Mammogram, left breast, cranio-caudal view. 46-year-old patient.
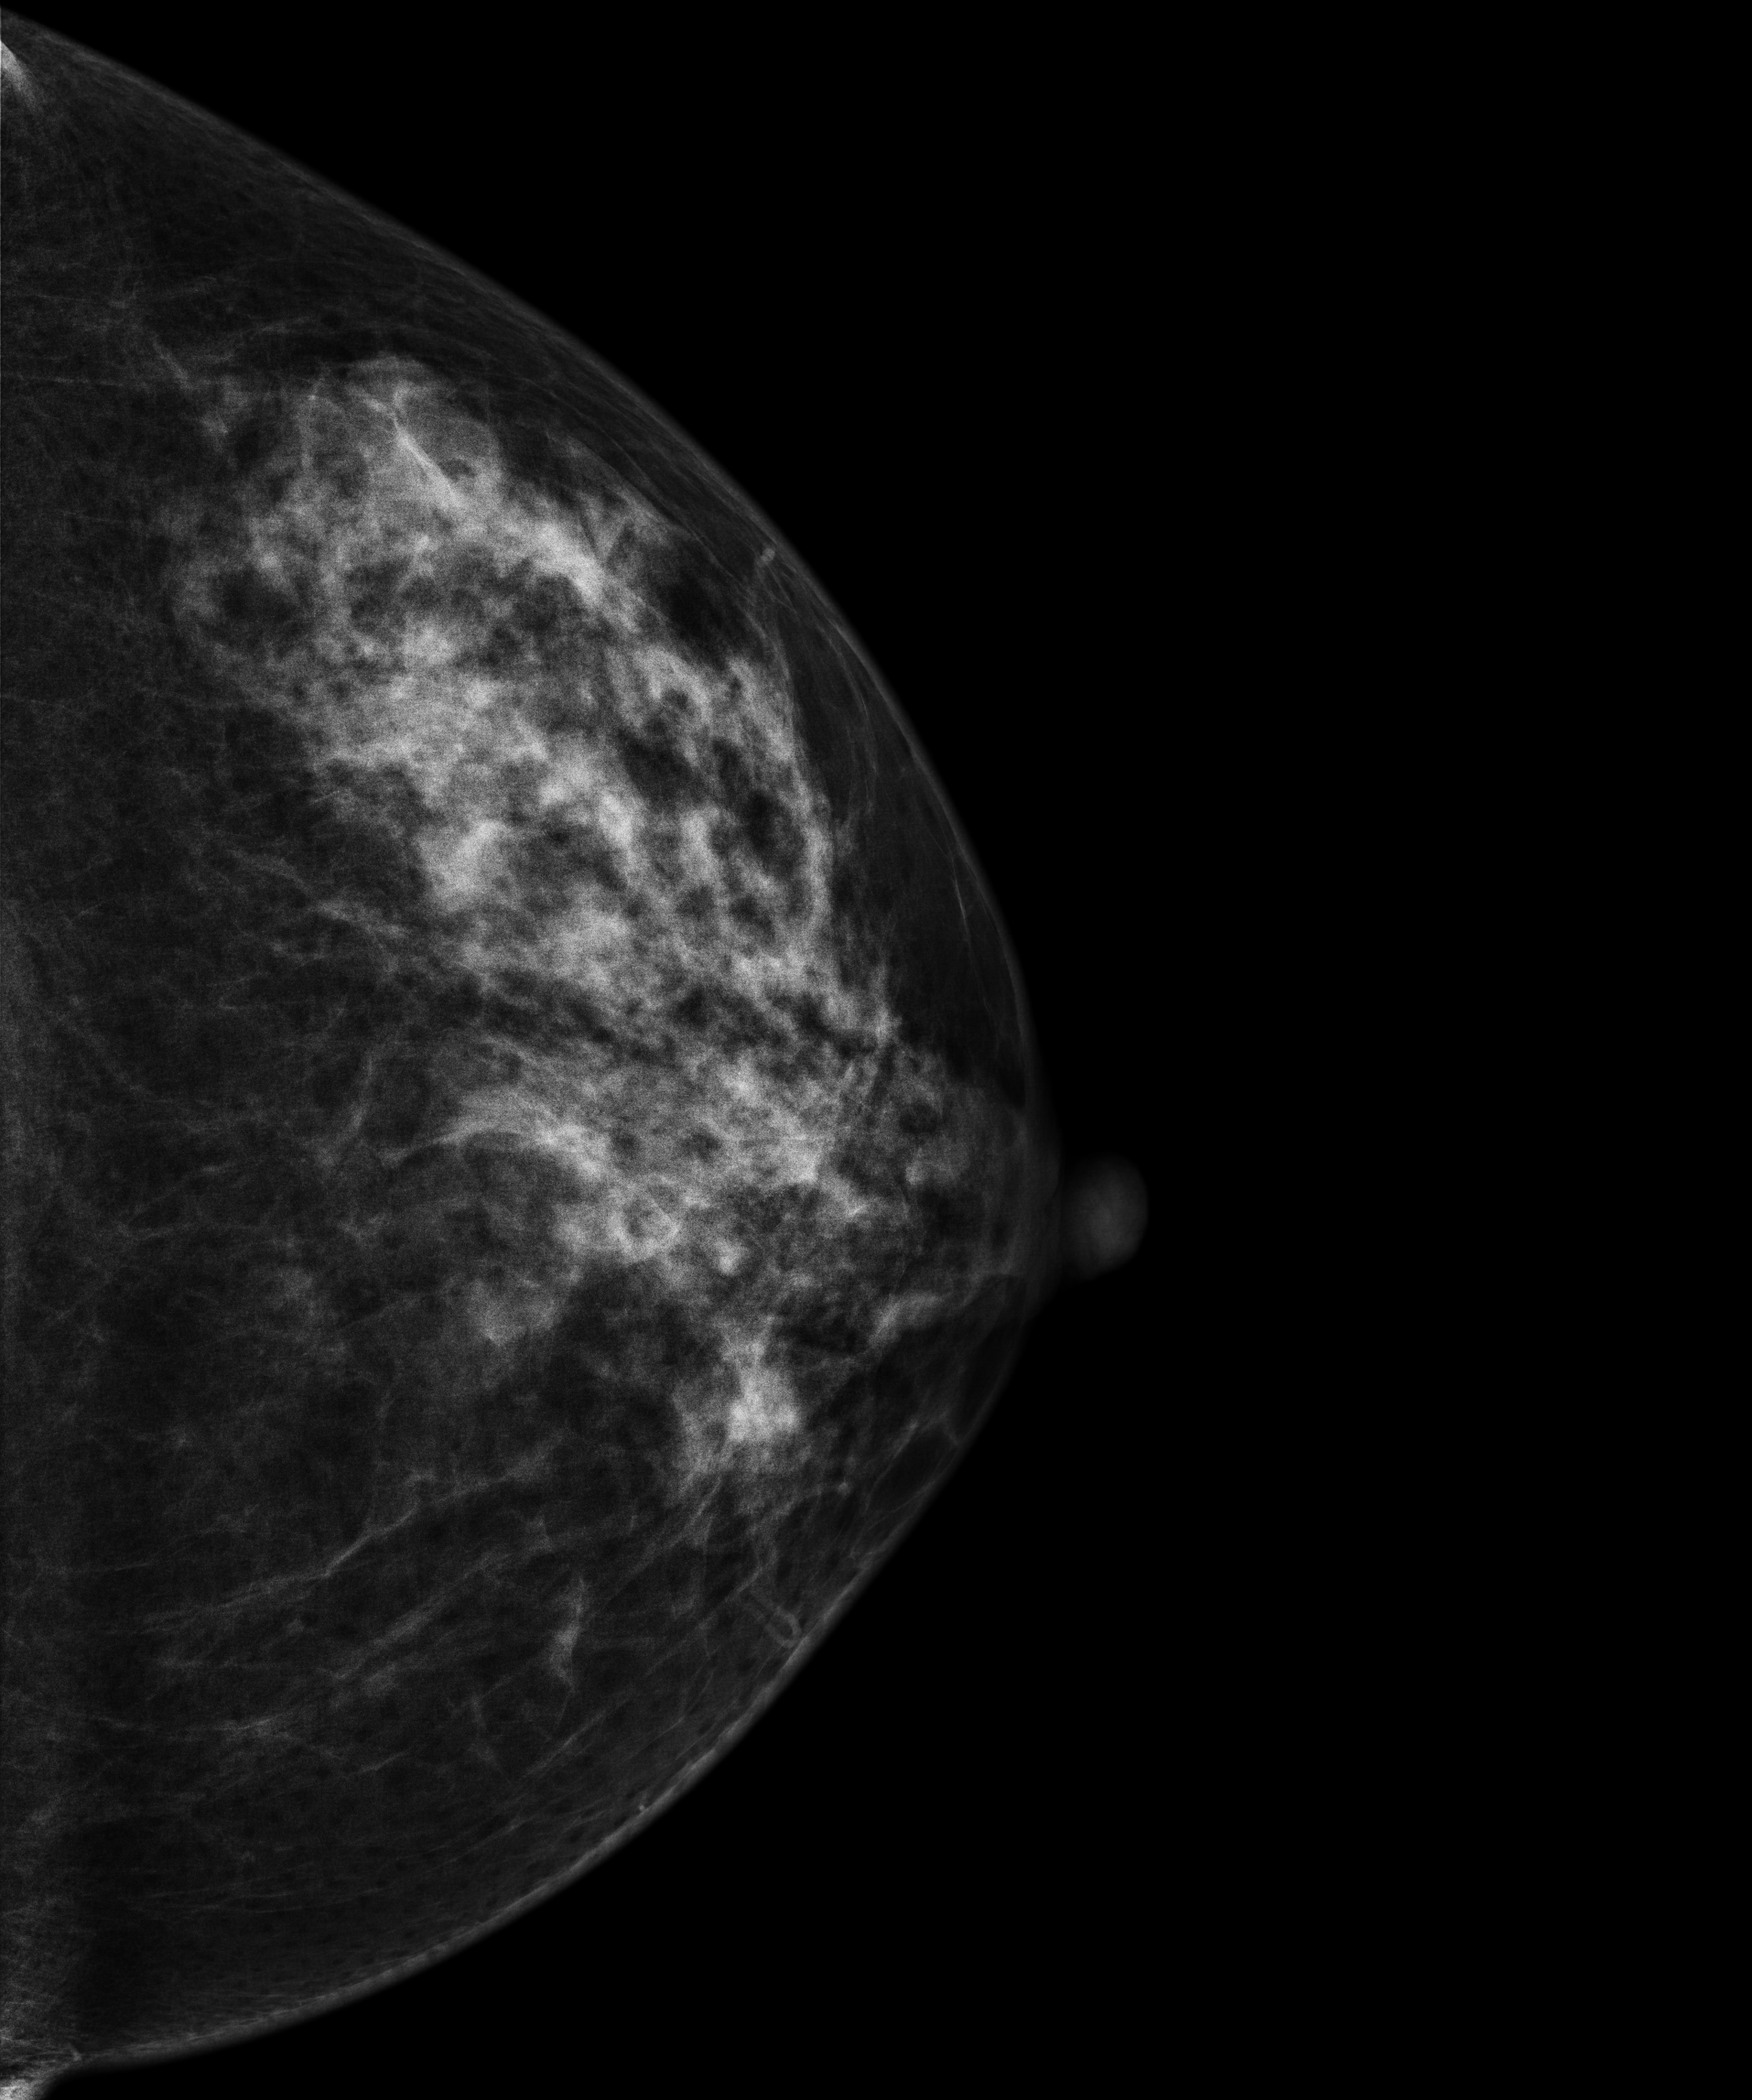
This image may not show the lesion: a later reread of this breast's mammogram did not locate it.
This breast has a mass, biopsy-proven benign.